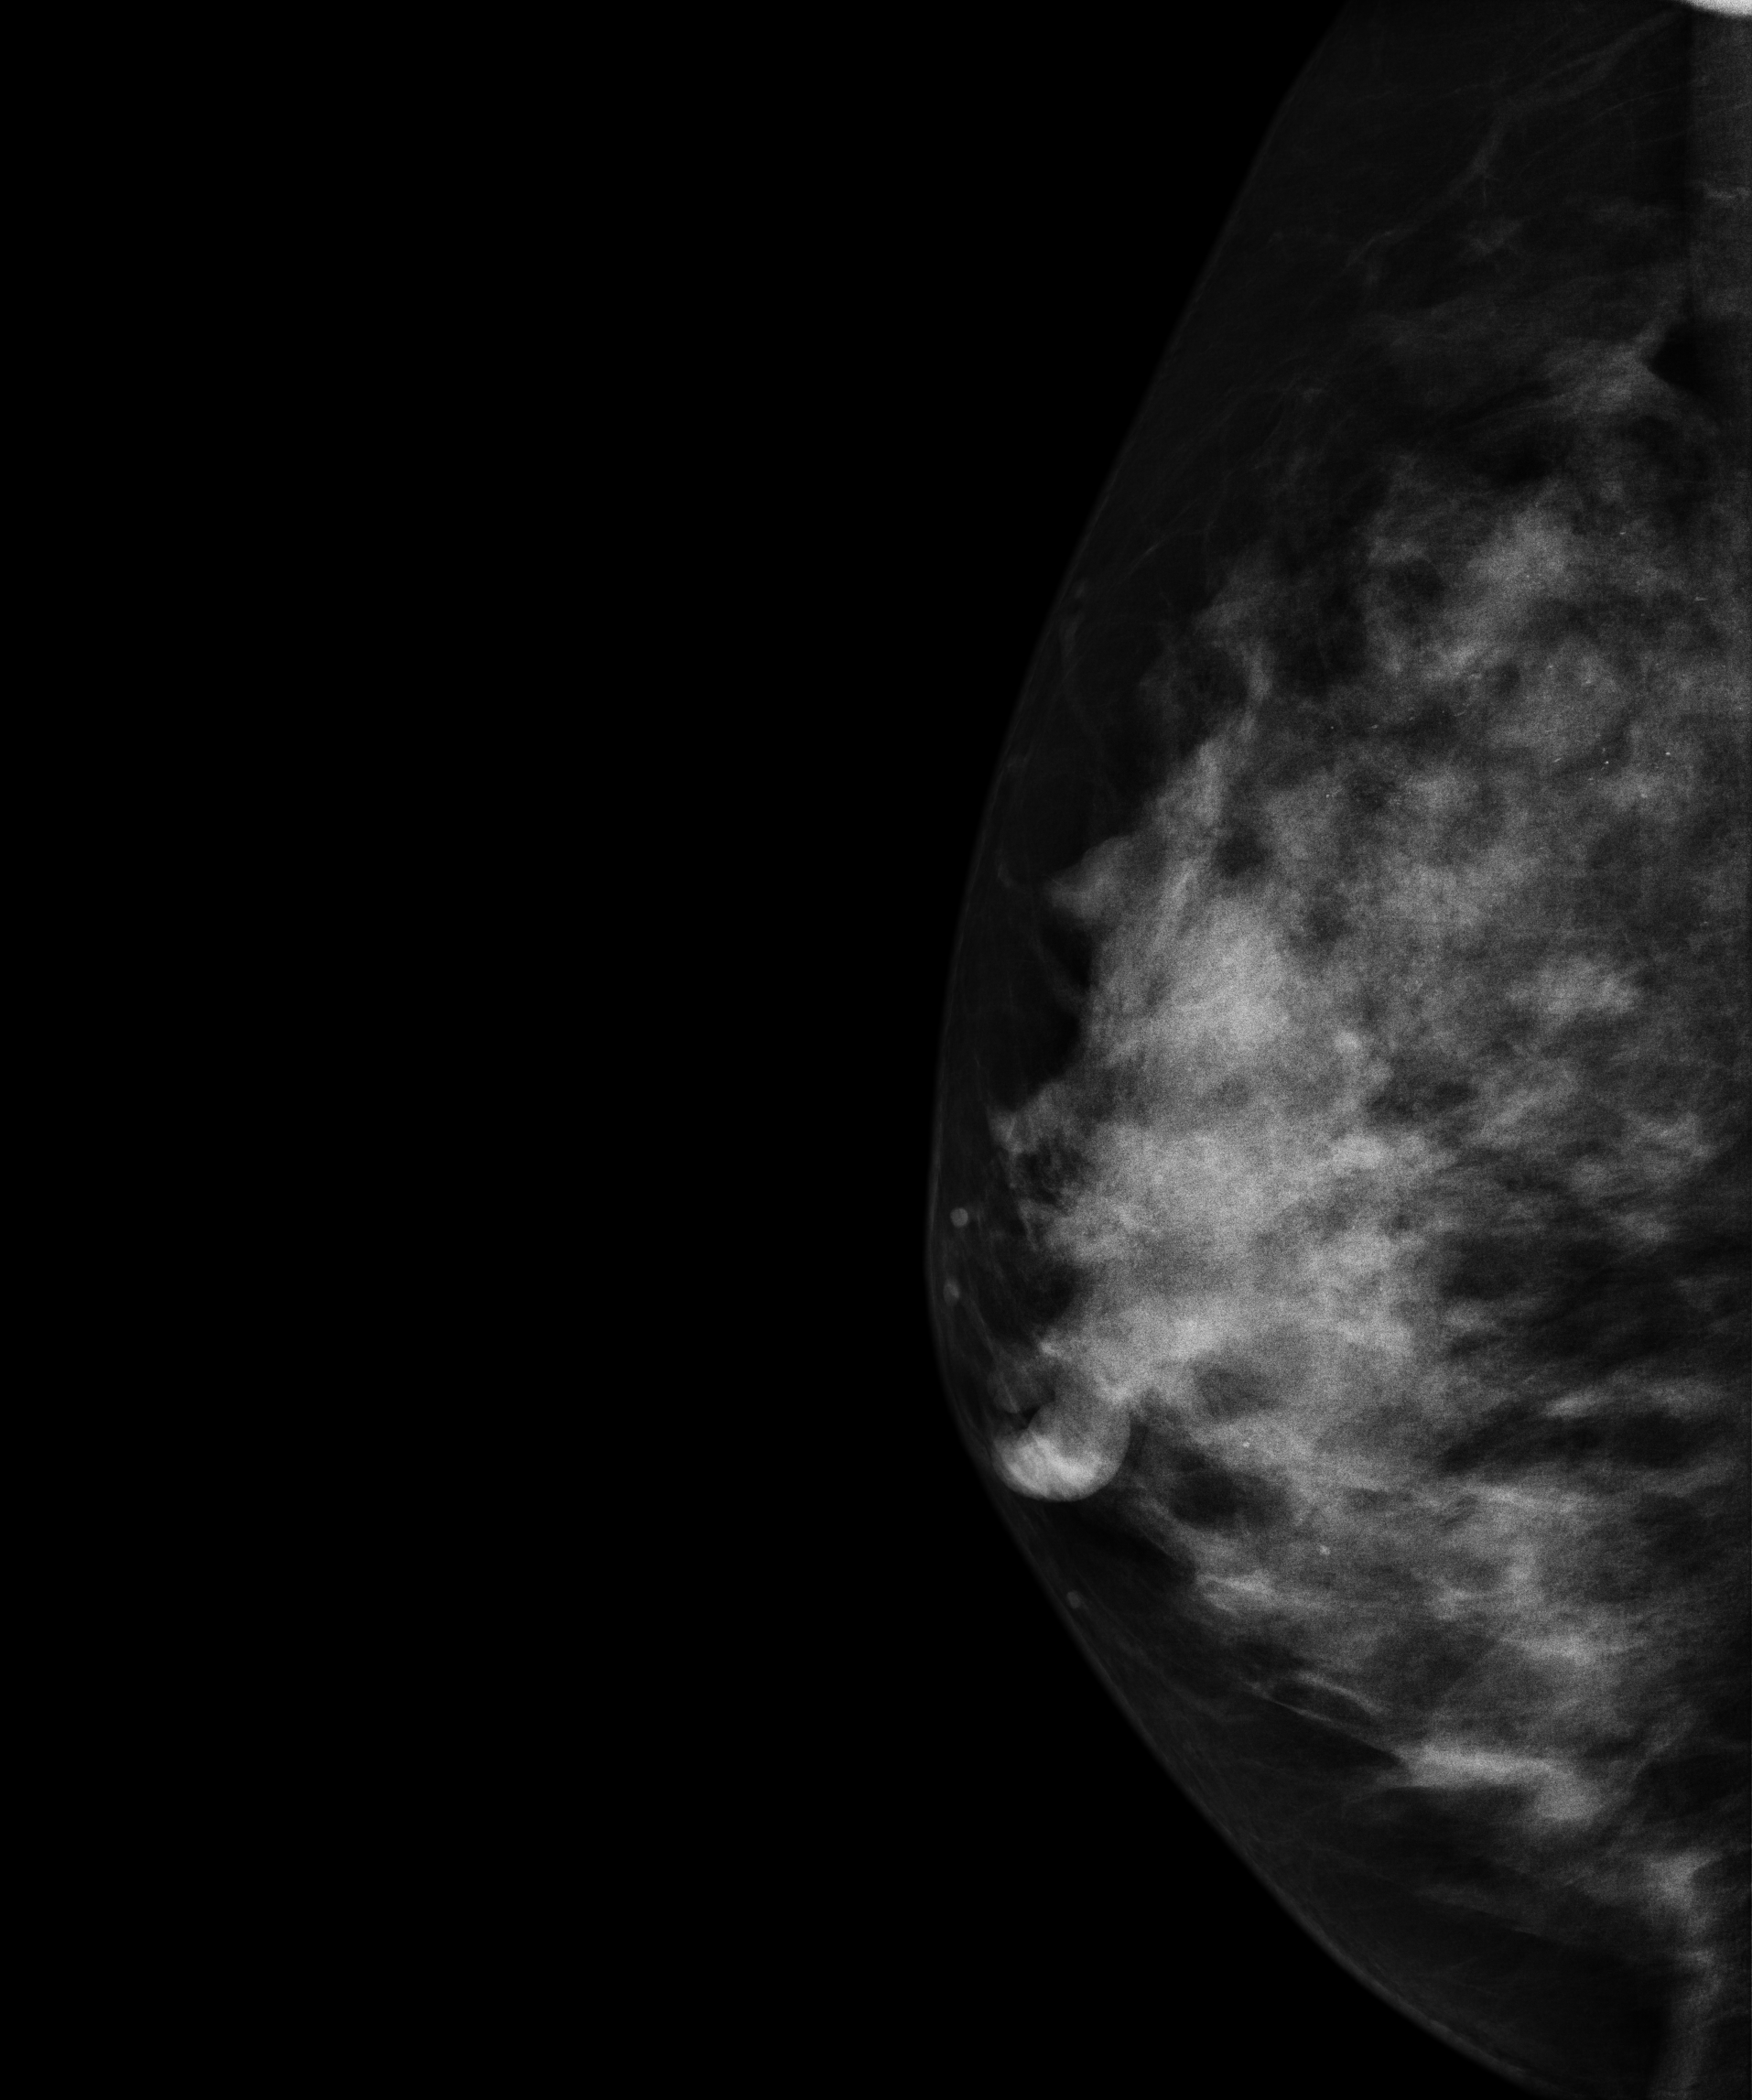
Medio-lateral oblique mammogram of the right breast. Patient age 45.
This breast has a mass and calcifications, biopsy-confirmed benign.